CC mammogram of the right breast. Patient age 41.
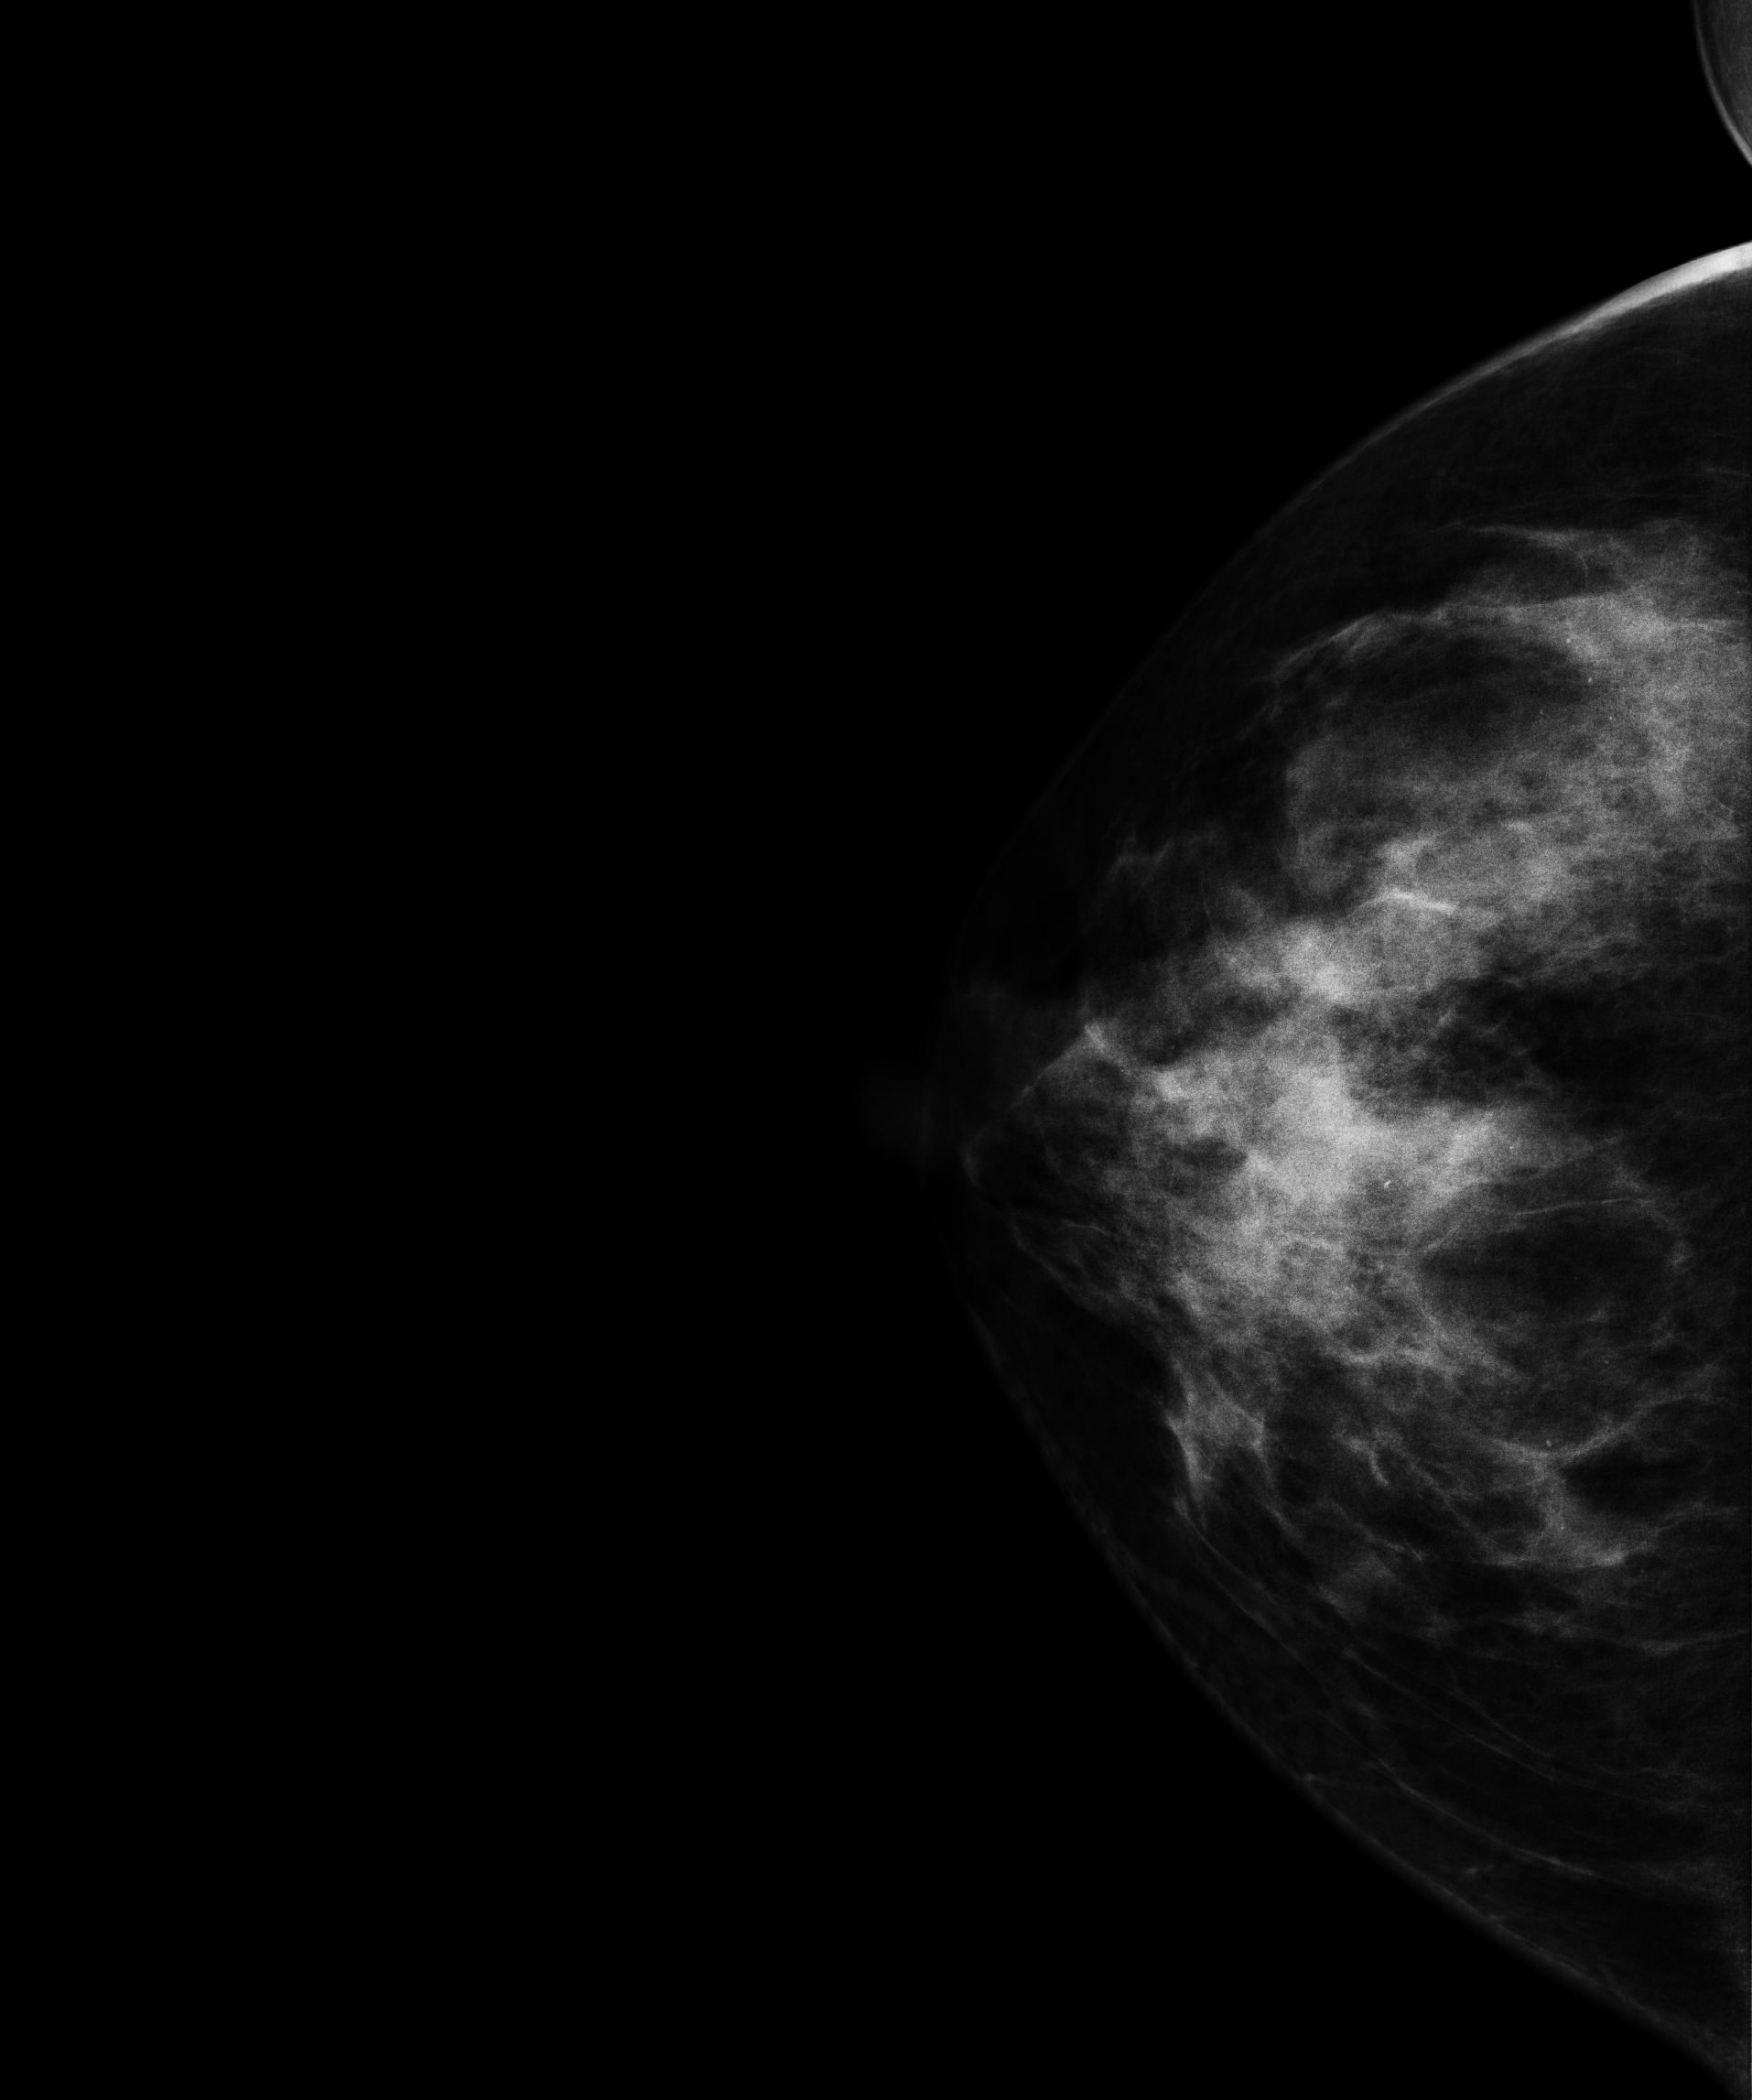
This breast has a mass and calcifications, histologically confirmed malignant.